Cranio-caudal mammogram of the right breast. Patient age 50.
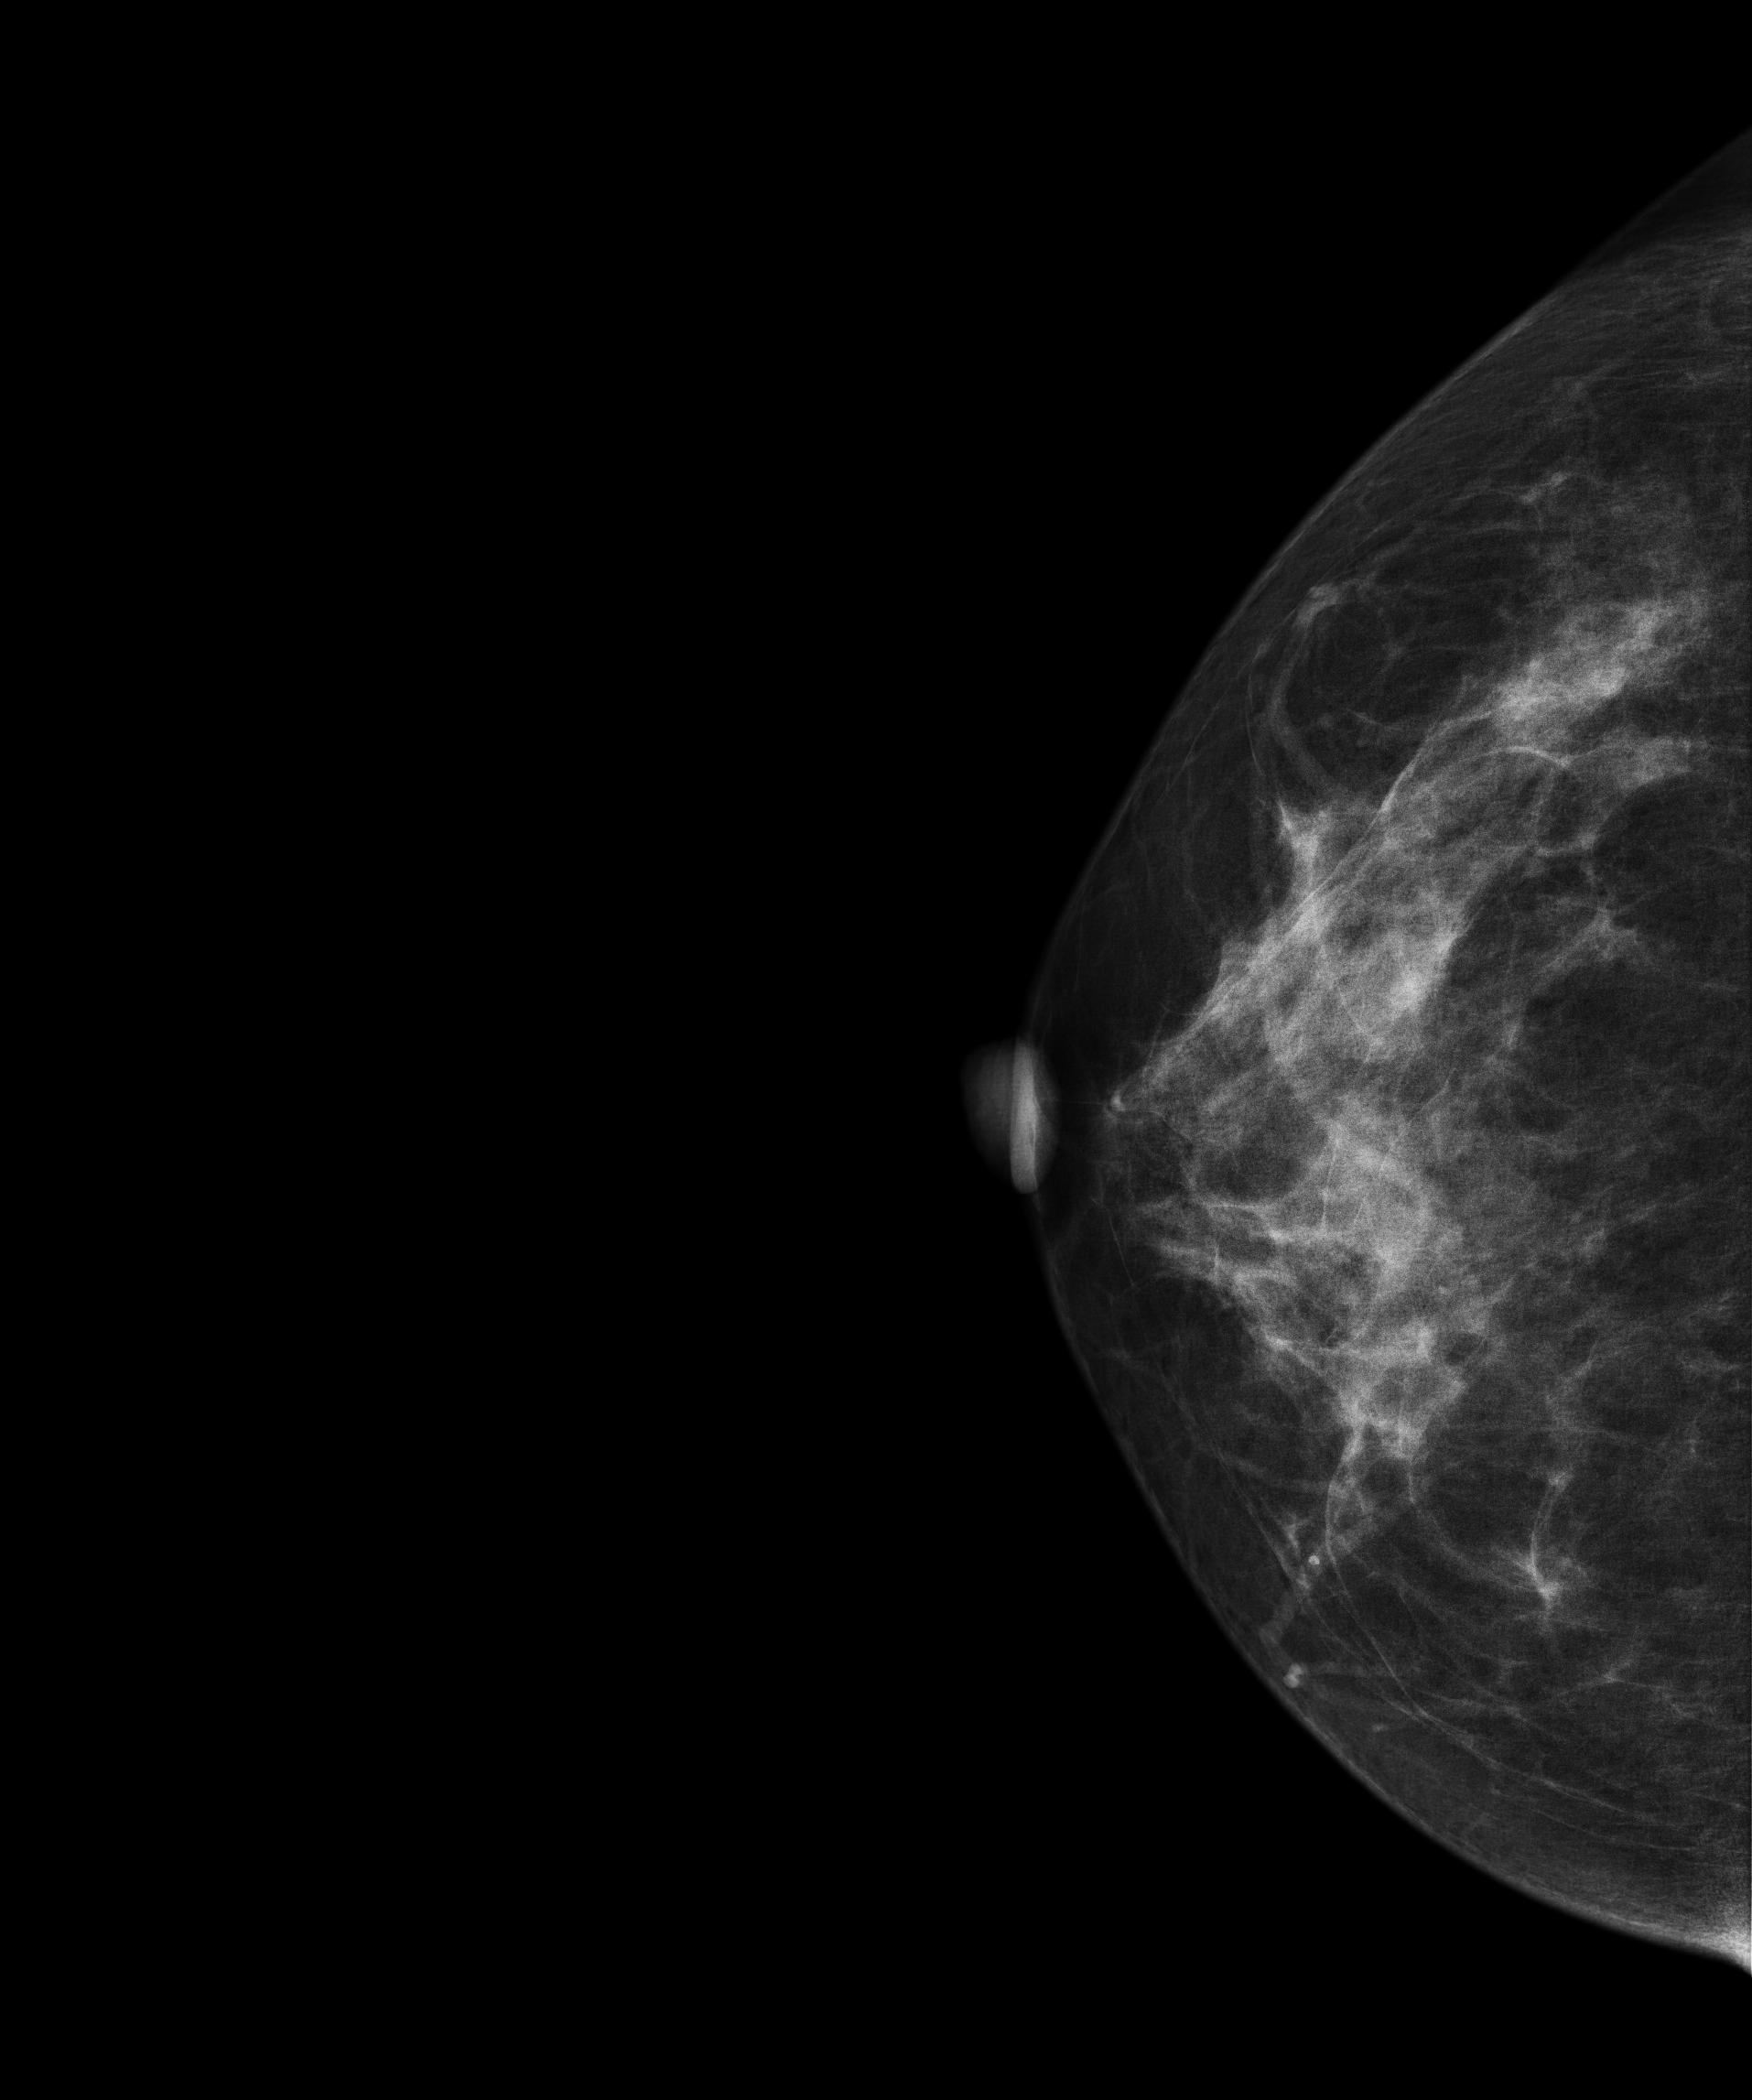
Contralateral breast — no documented abnormality on this side.